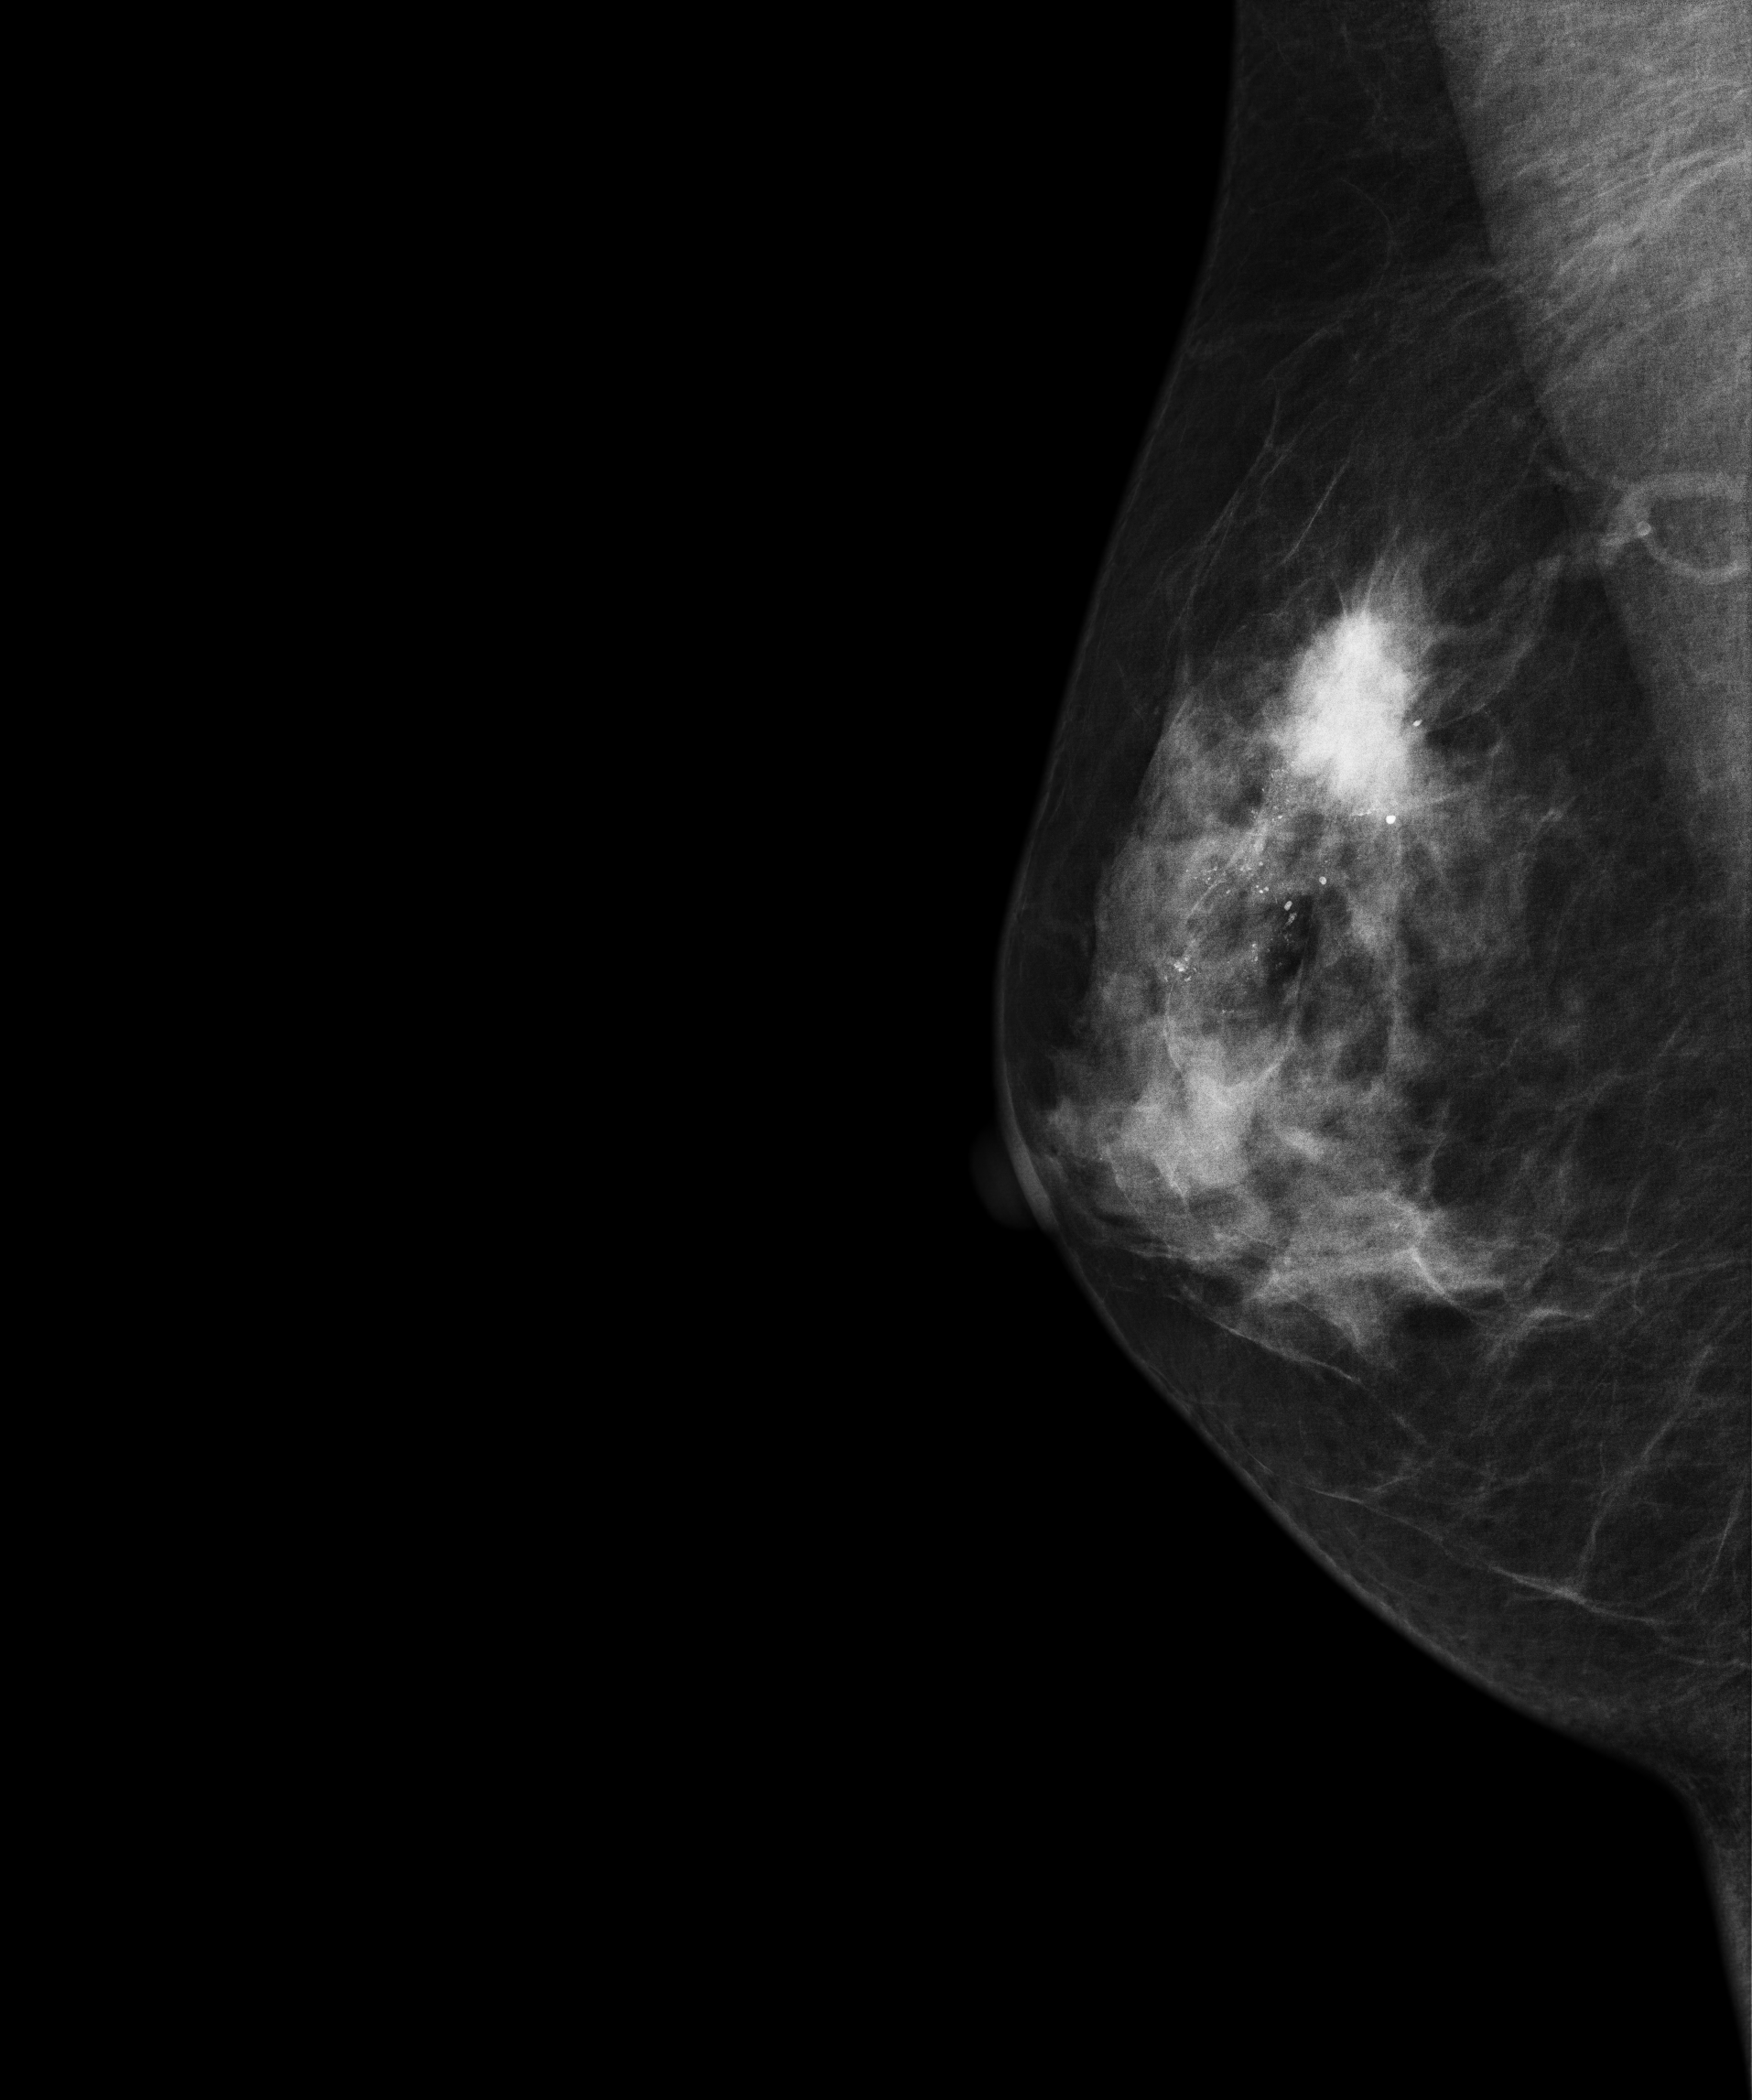
Right-breast mammogram, medio-lateral oblique. 64 y/o patient.
This breast has a mass and calcifications, biopsy-confirmed malignant.